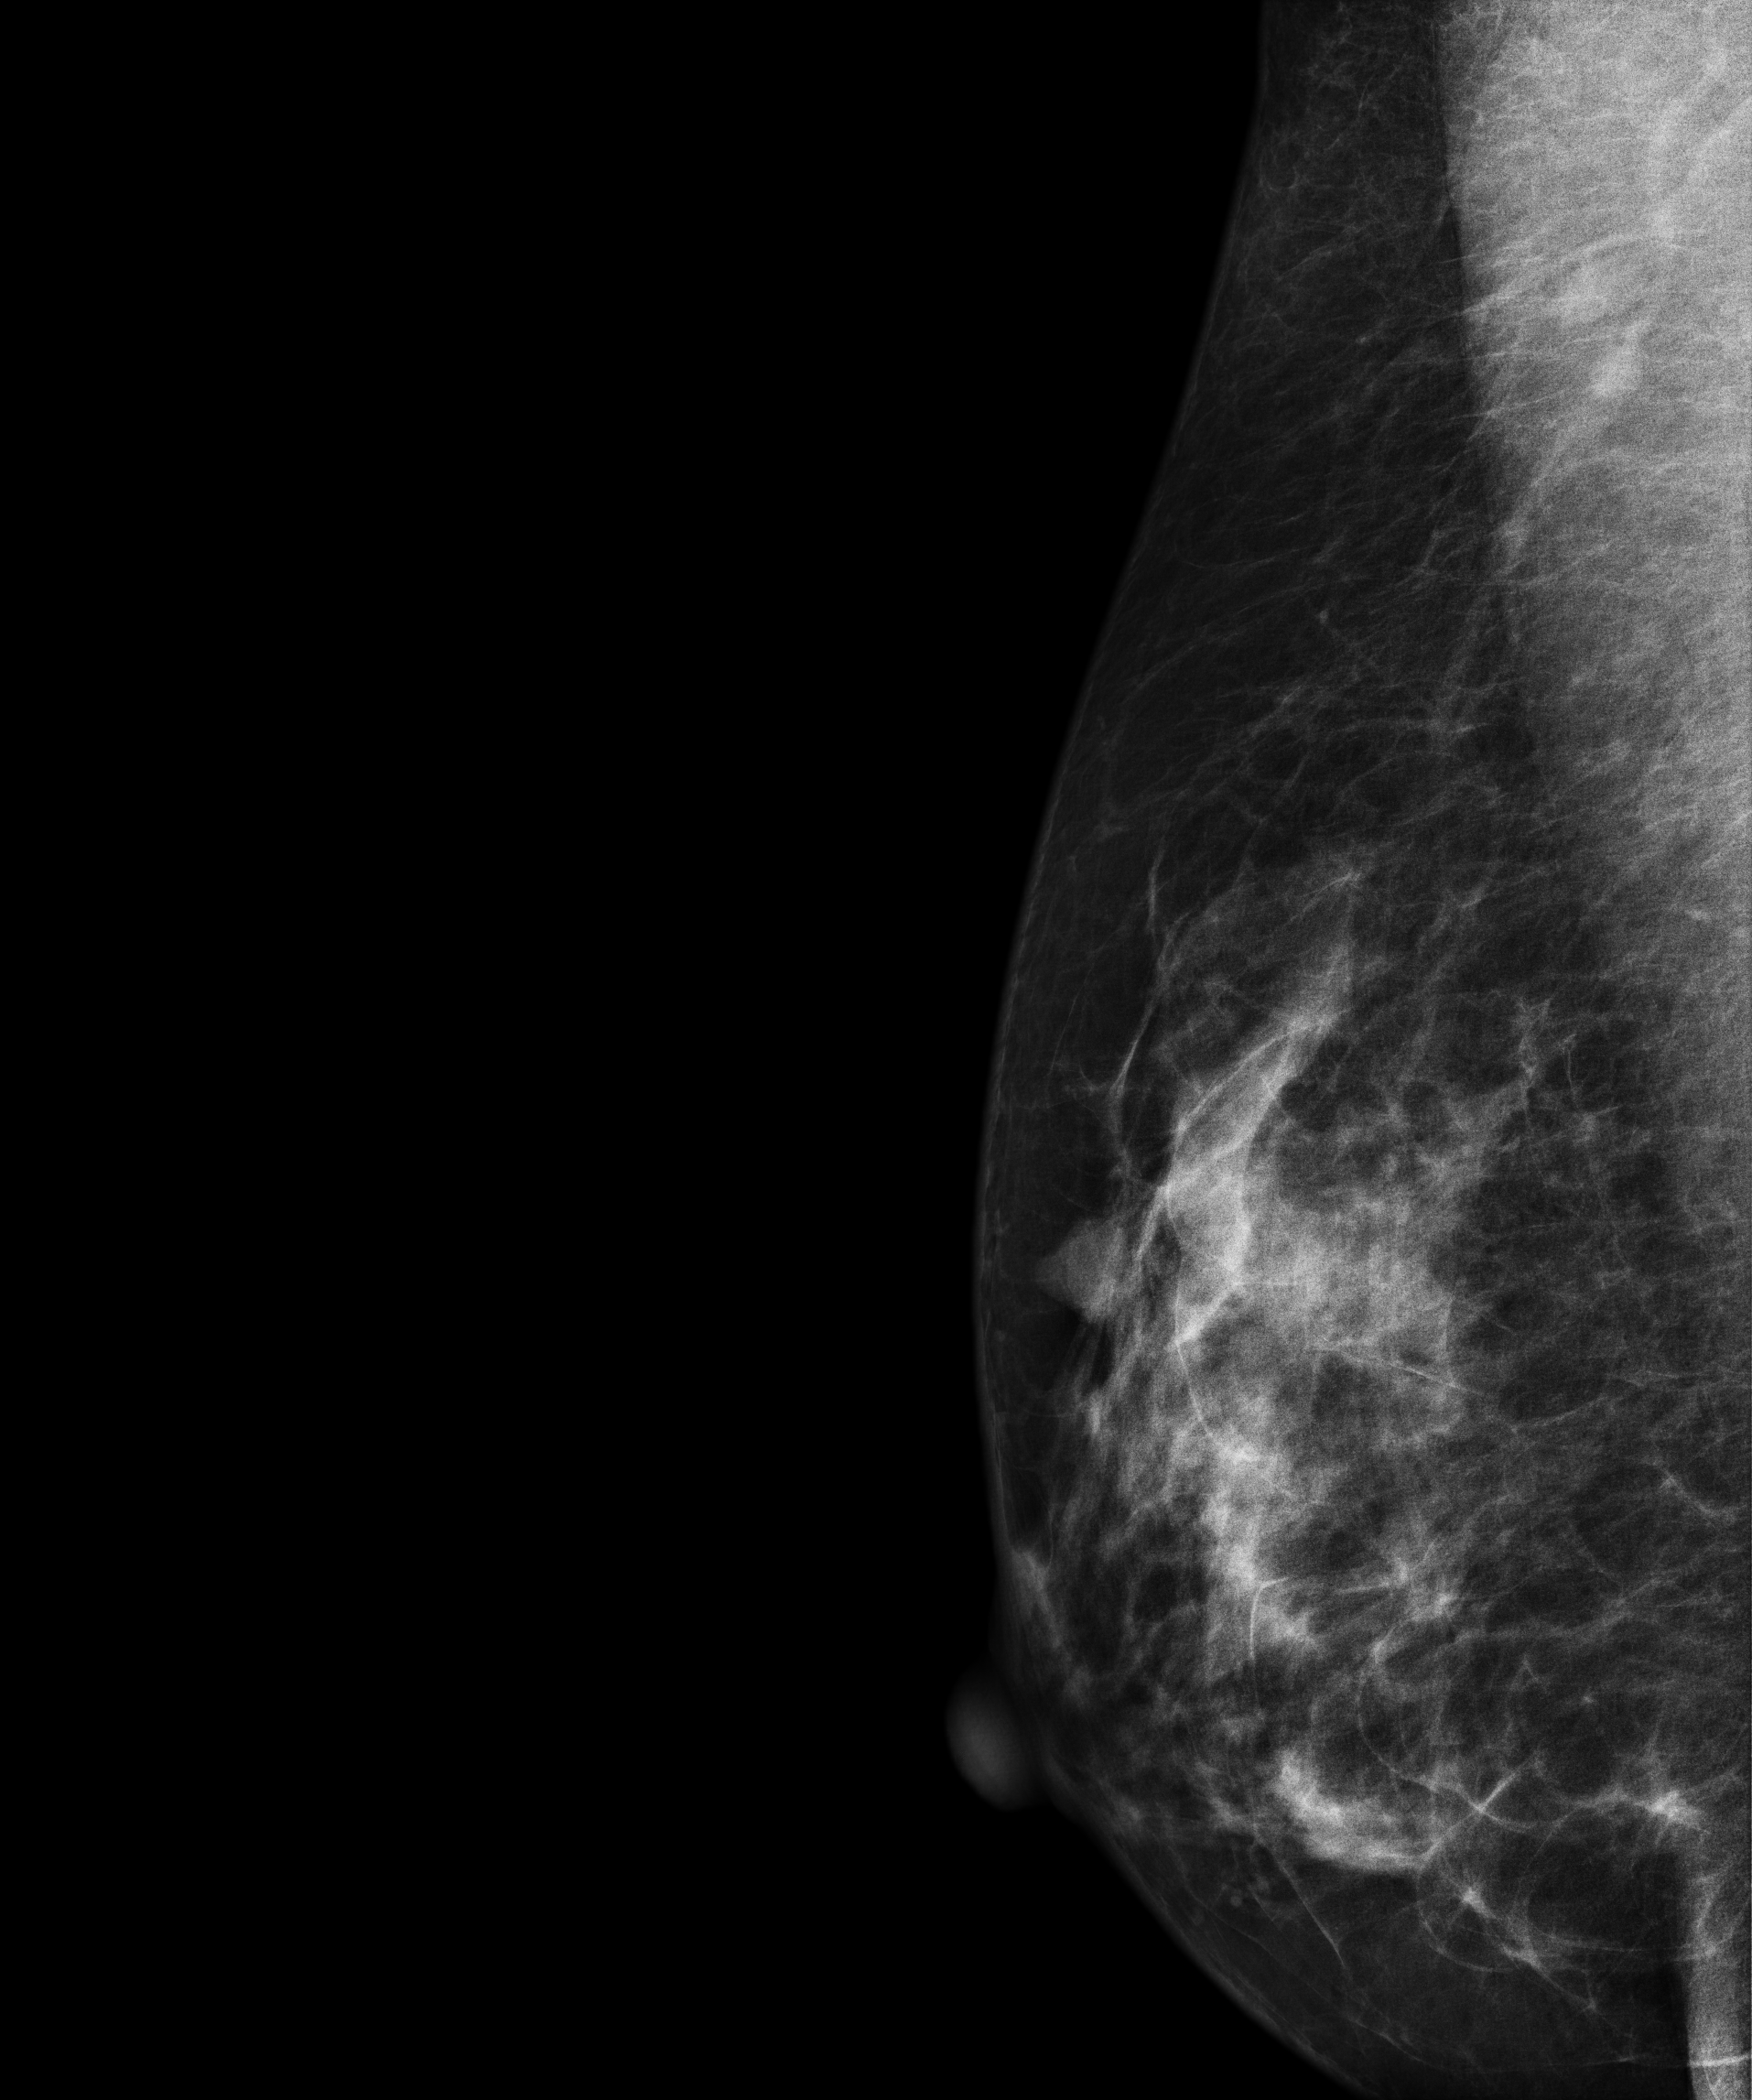
Right-breast mammogram, MLO. 46 y/o patient.
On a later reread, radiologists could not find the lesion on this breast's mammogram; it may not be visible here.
This breast has a mass, histologically confirmed benign.